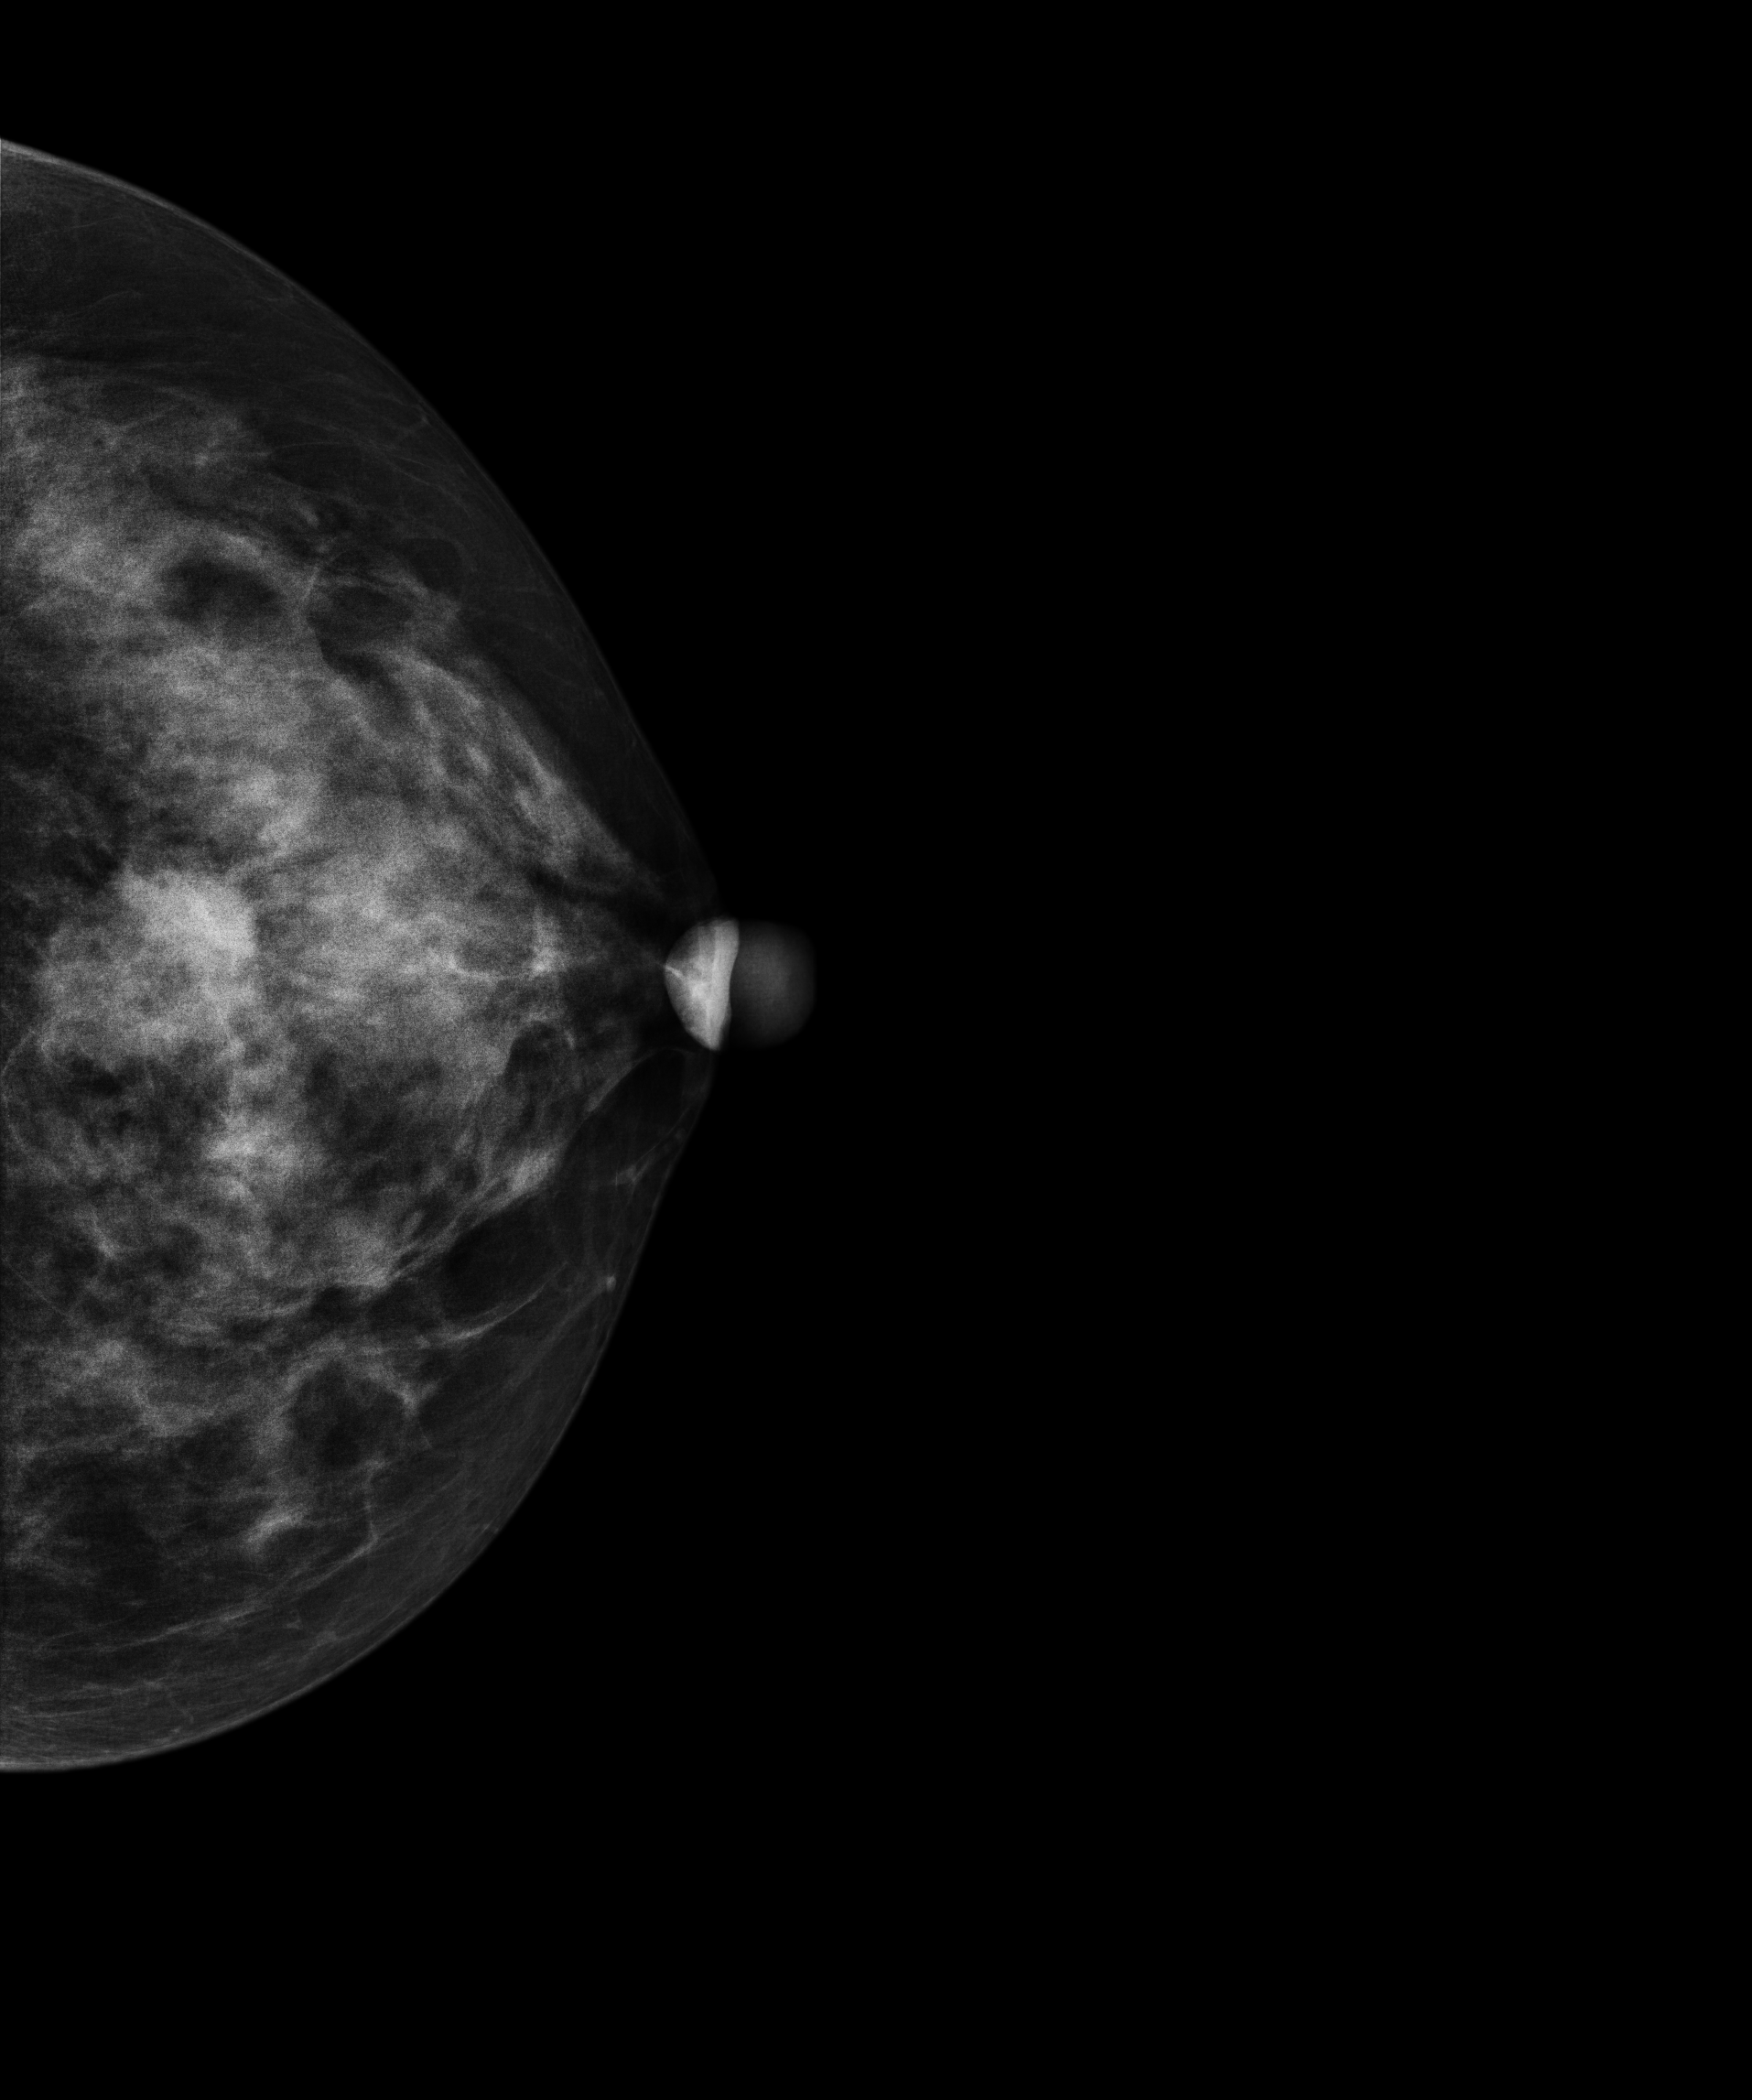
Left-breast mammogram, CC. 44-year-old patient.
This breast has a mass, biopsy-proven malignant. Molecular subtype: luminal A.